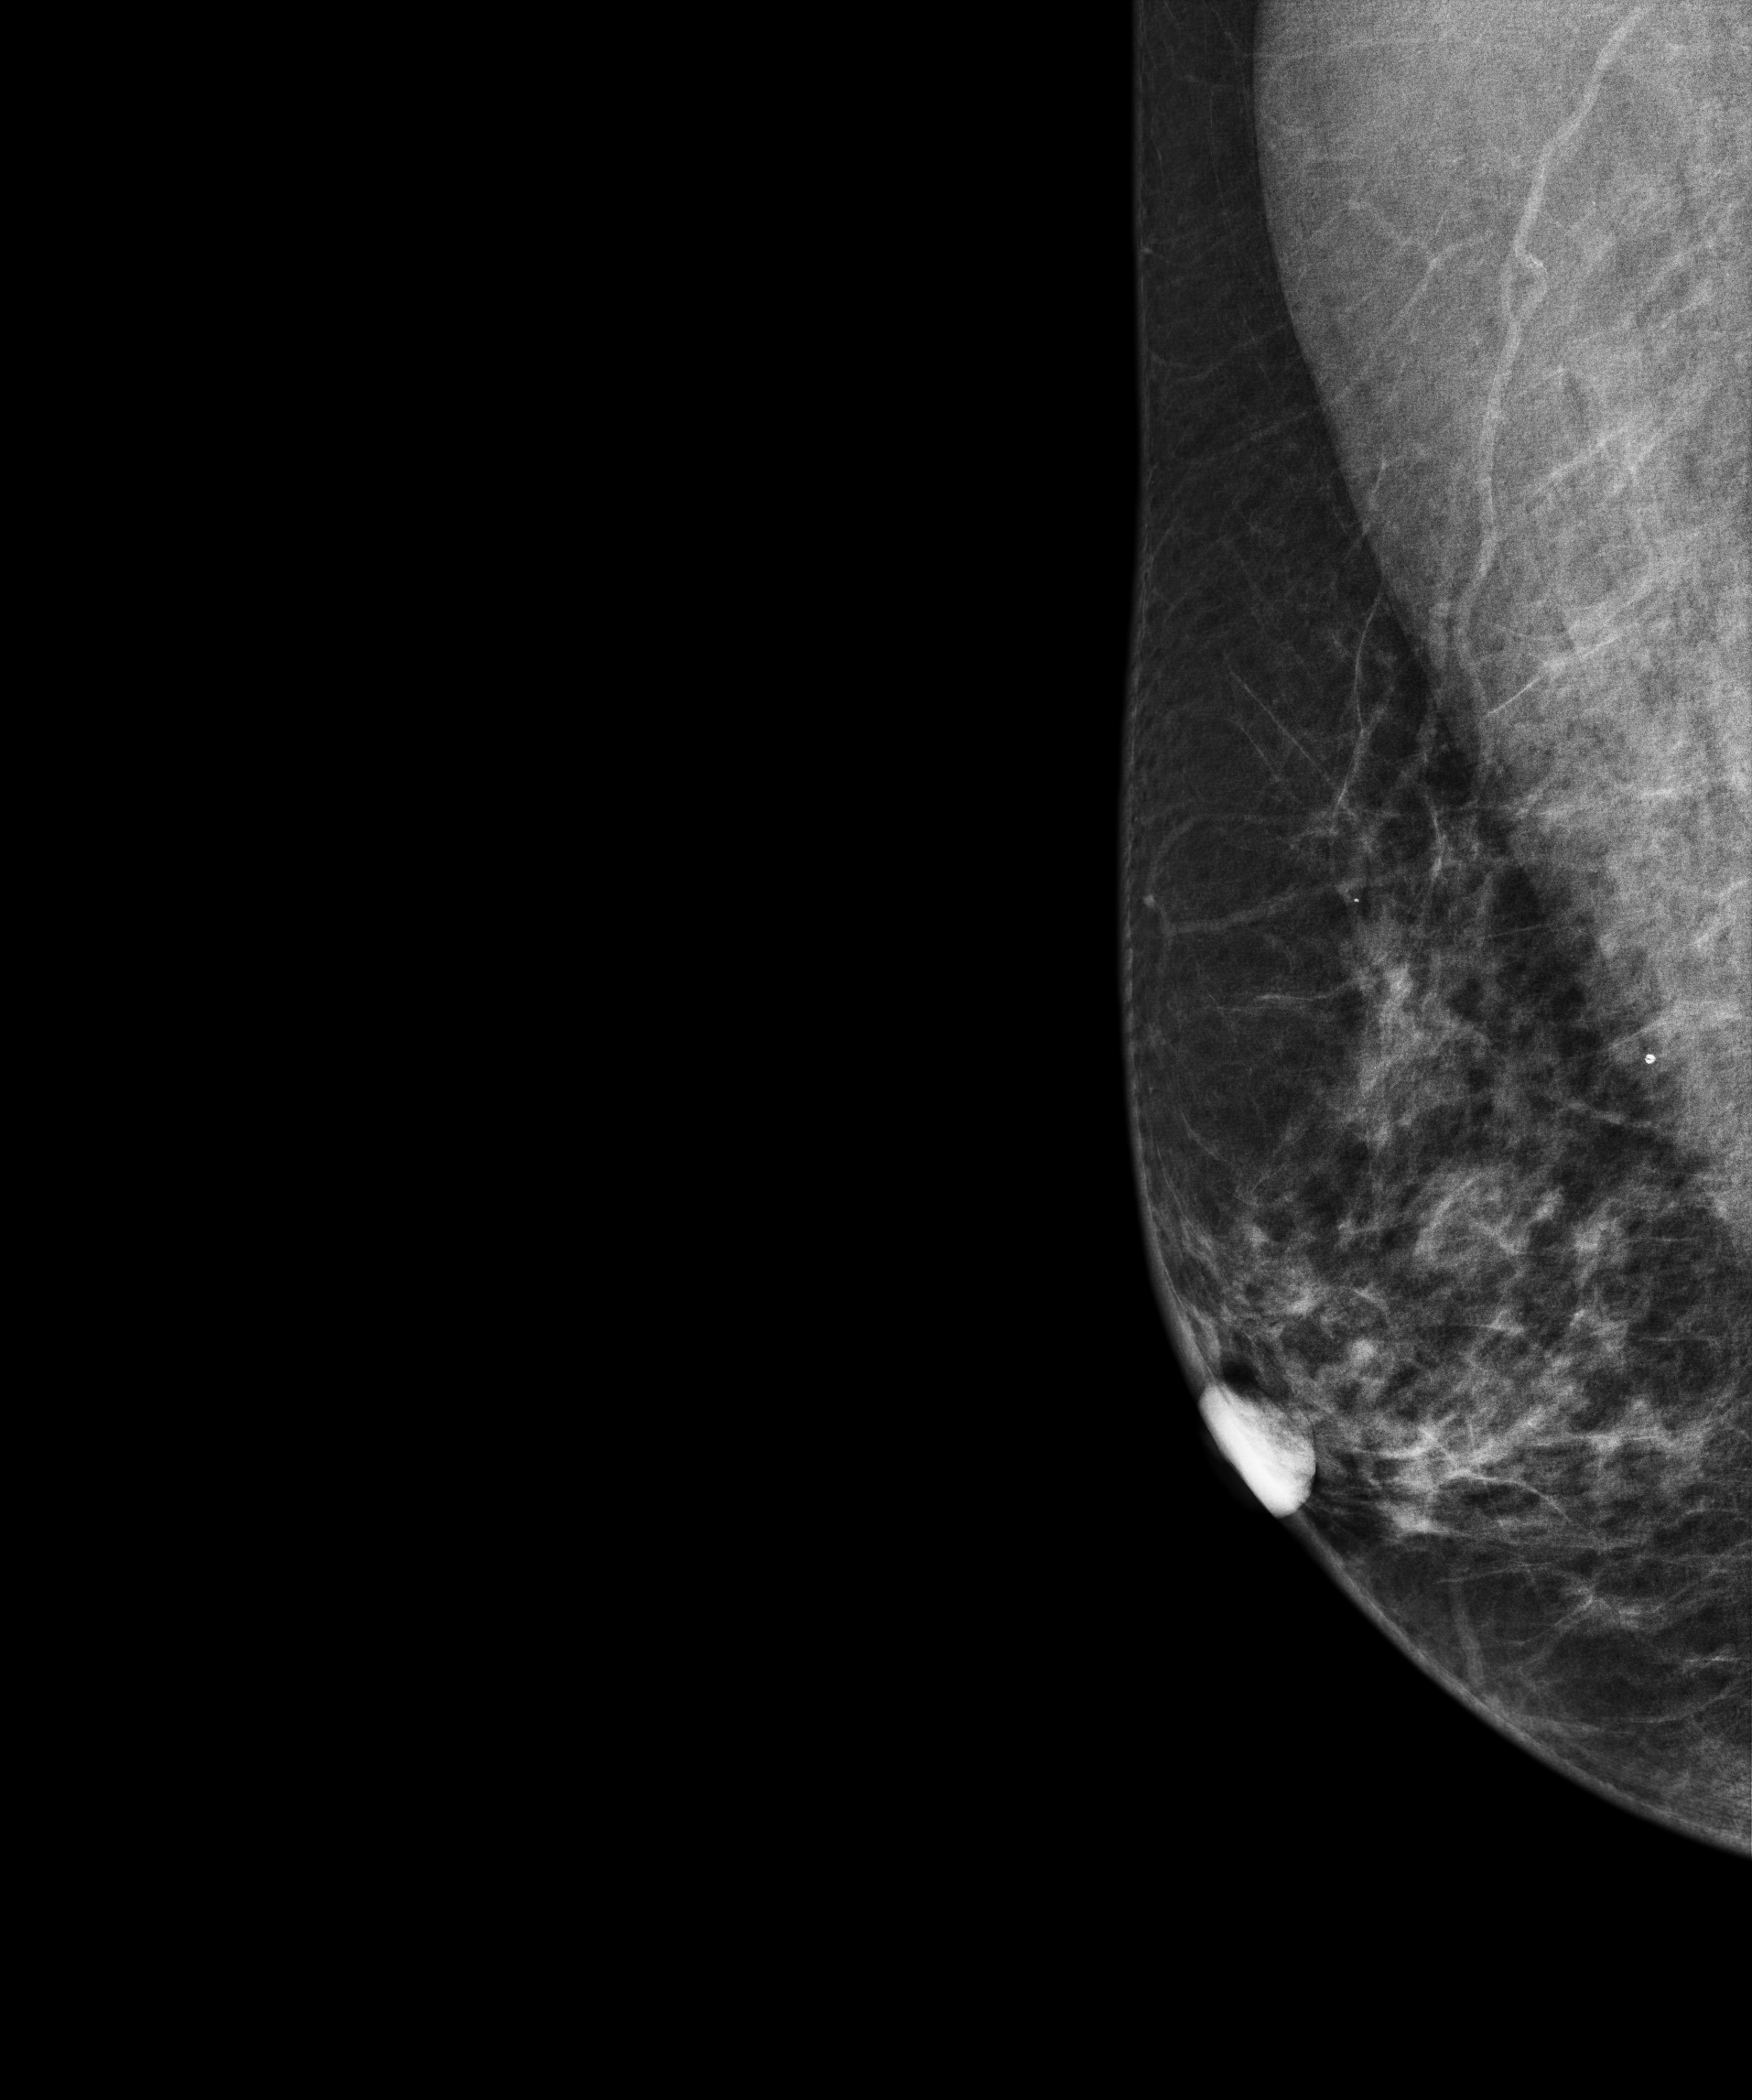
Digital mammography. Right breast, MLO projection. 65-year-old patient.
Contralateral breast — no documented abnormality on this side.